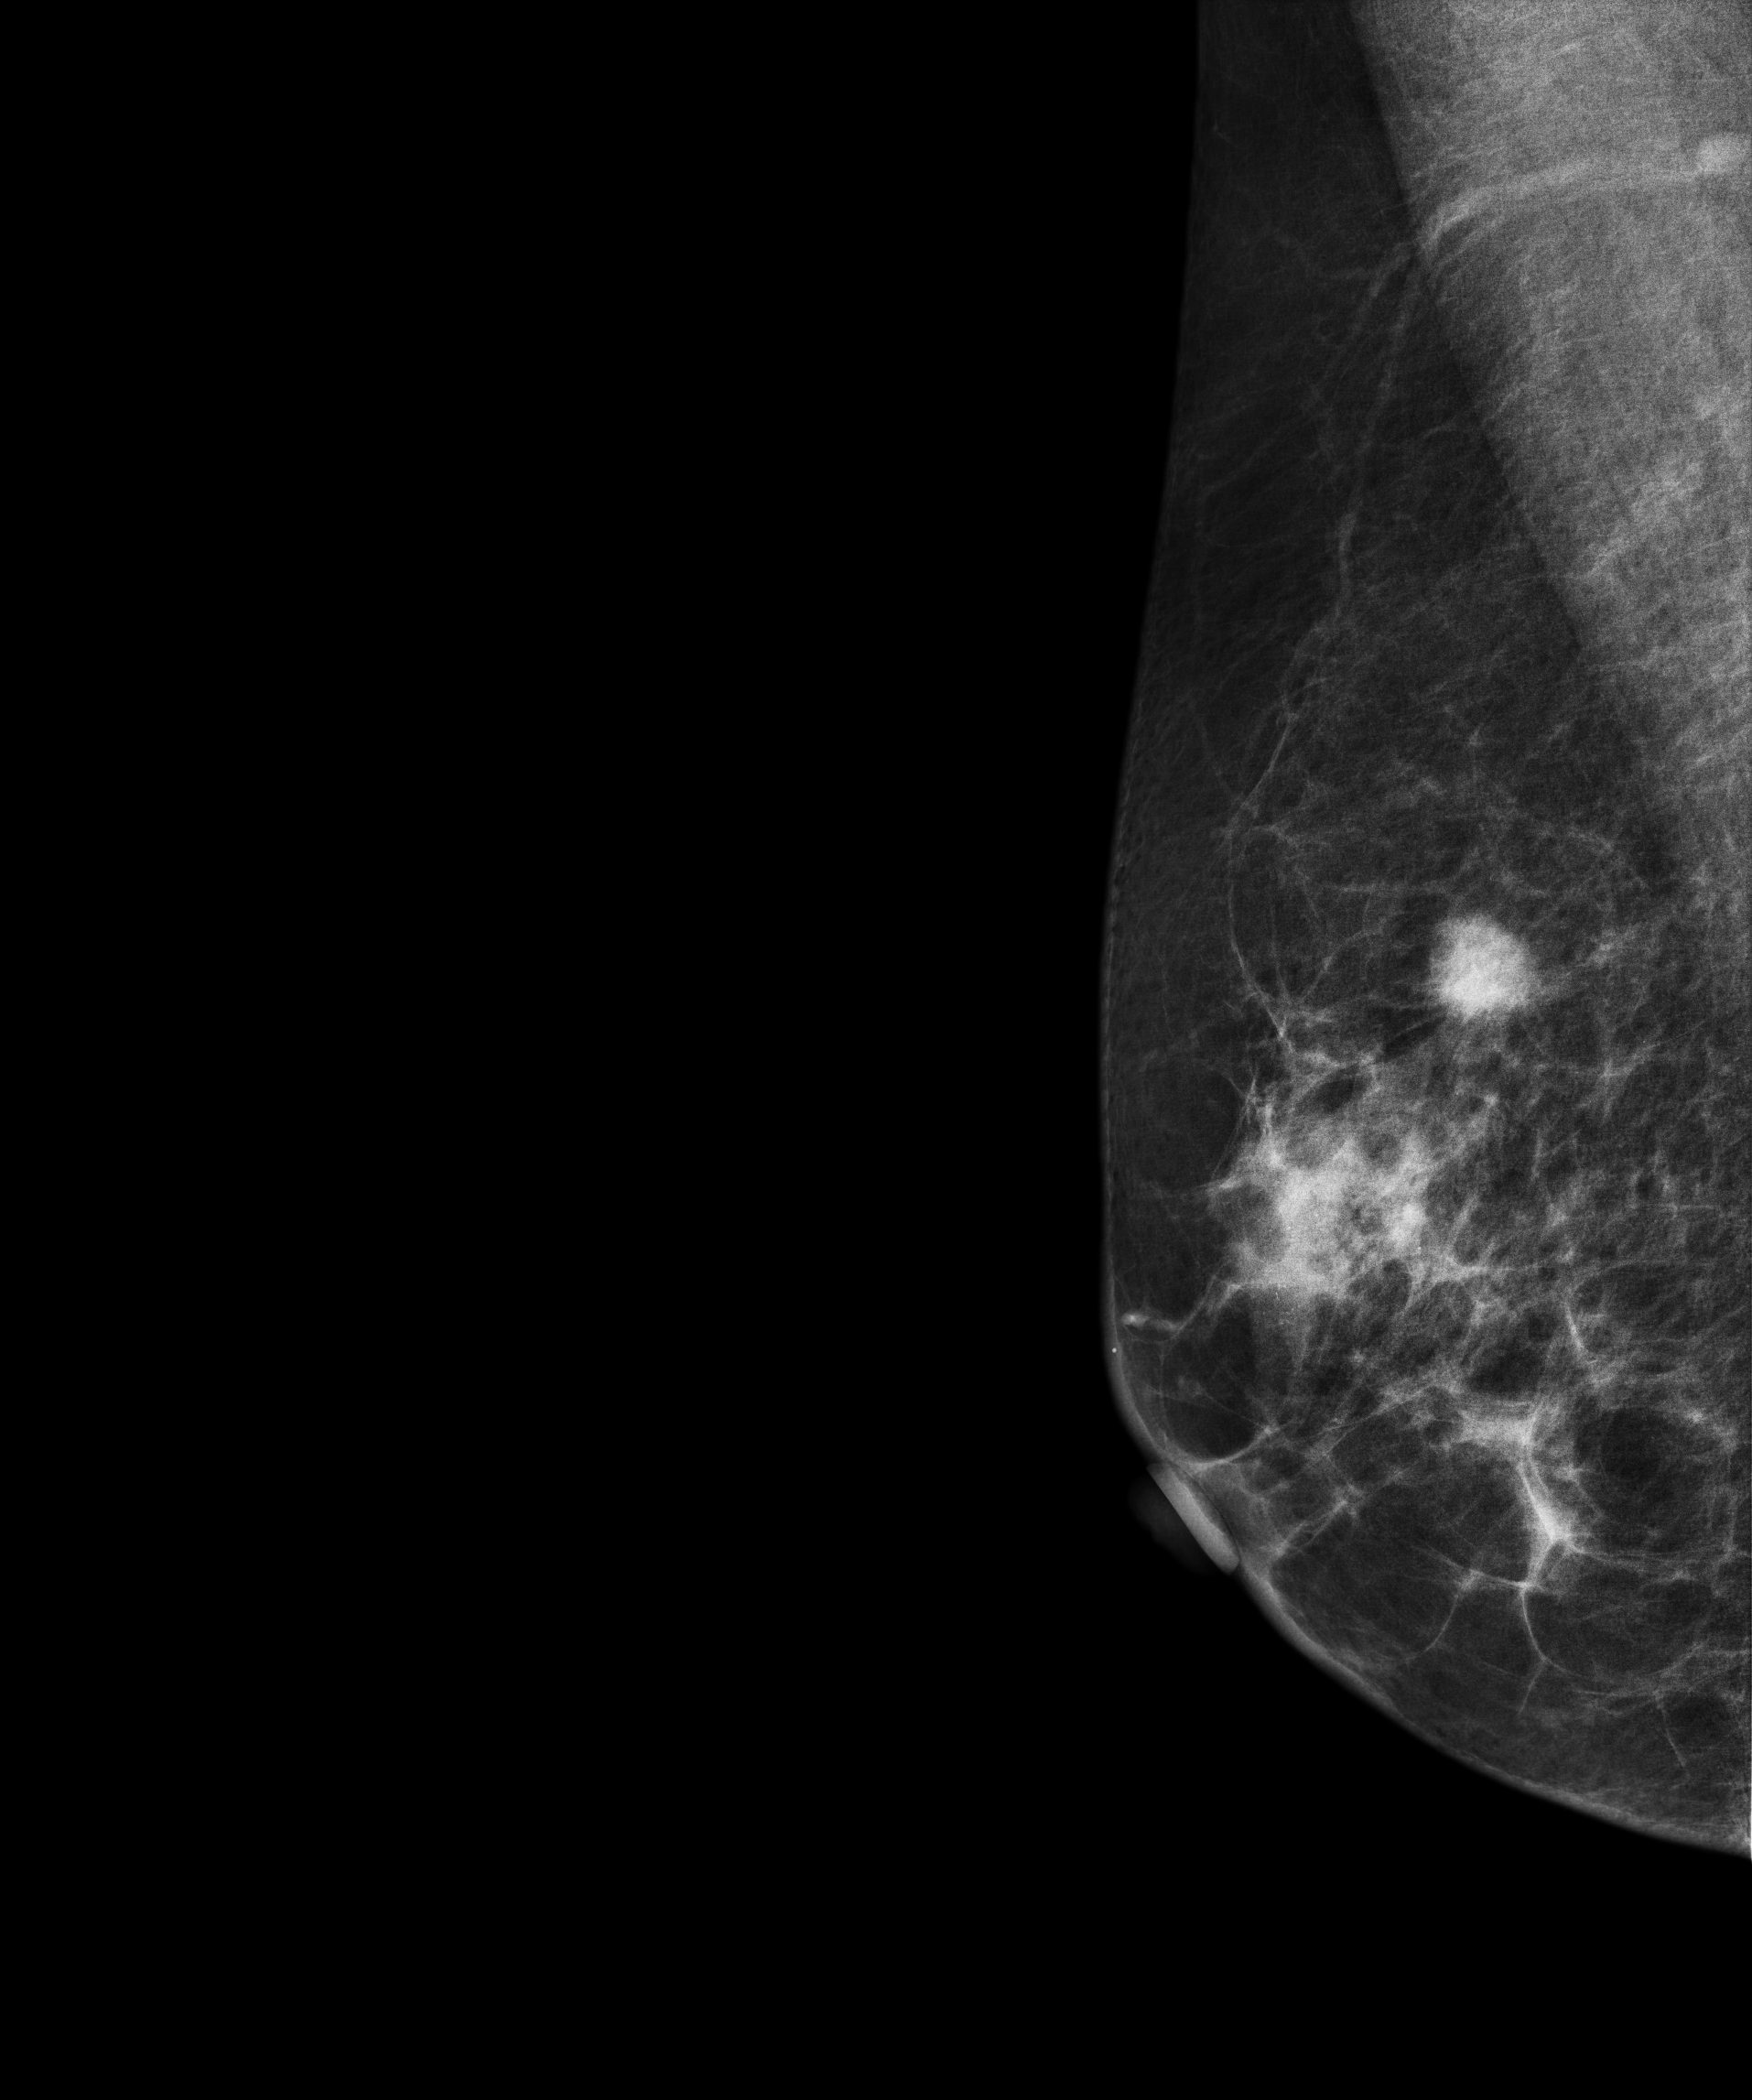
Mammogram — right MLO. 59 y/o patient.
This breast has a mass, histologically confirmed malignant. Molecular subtype: HER2-enriched.